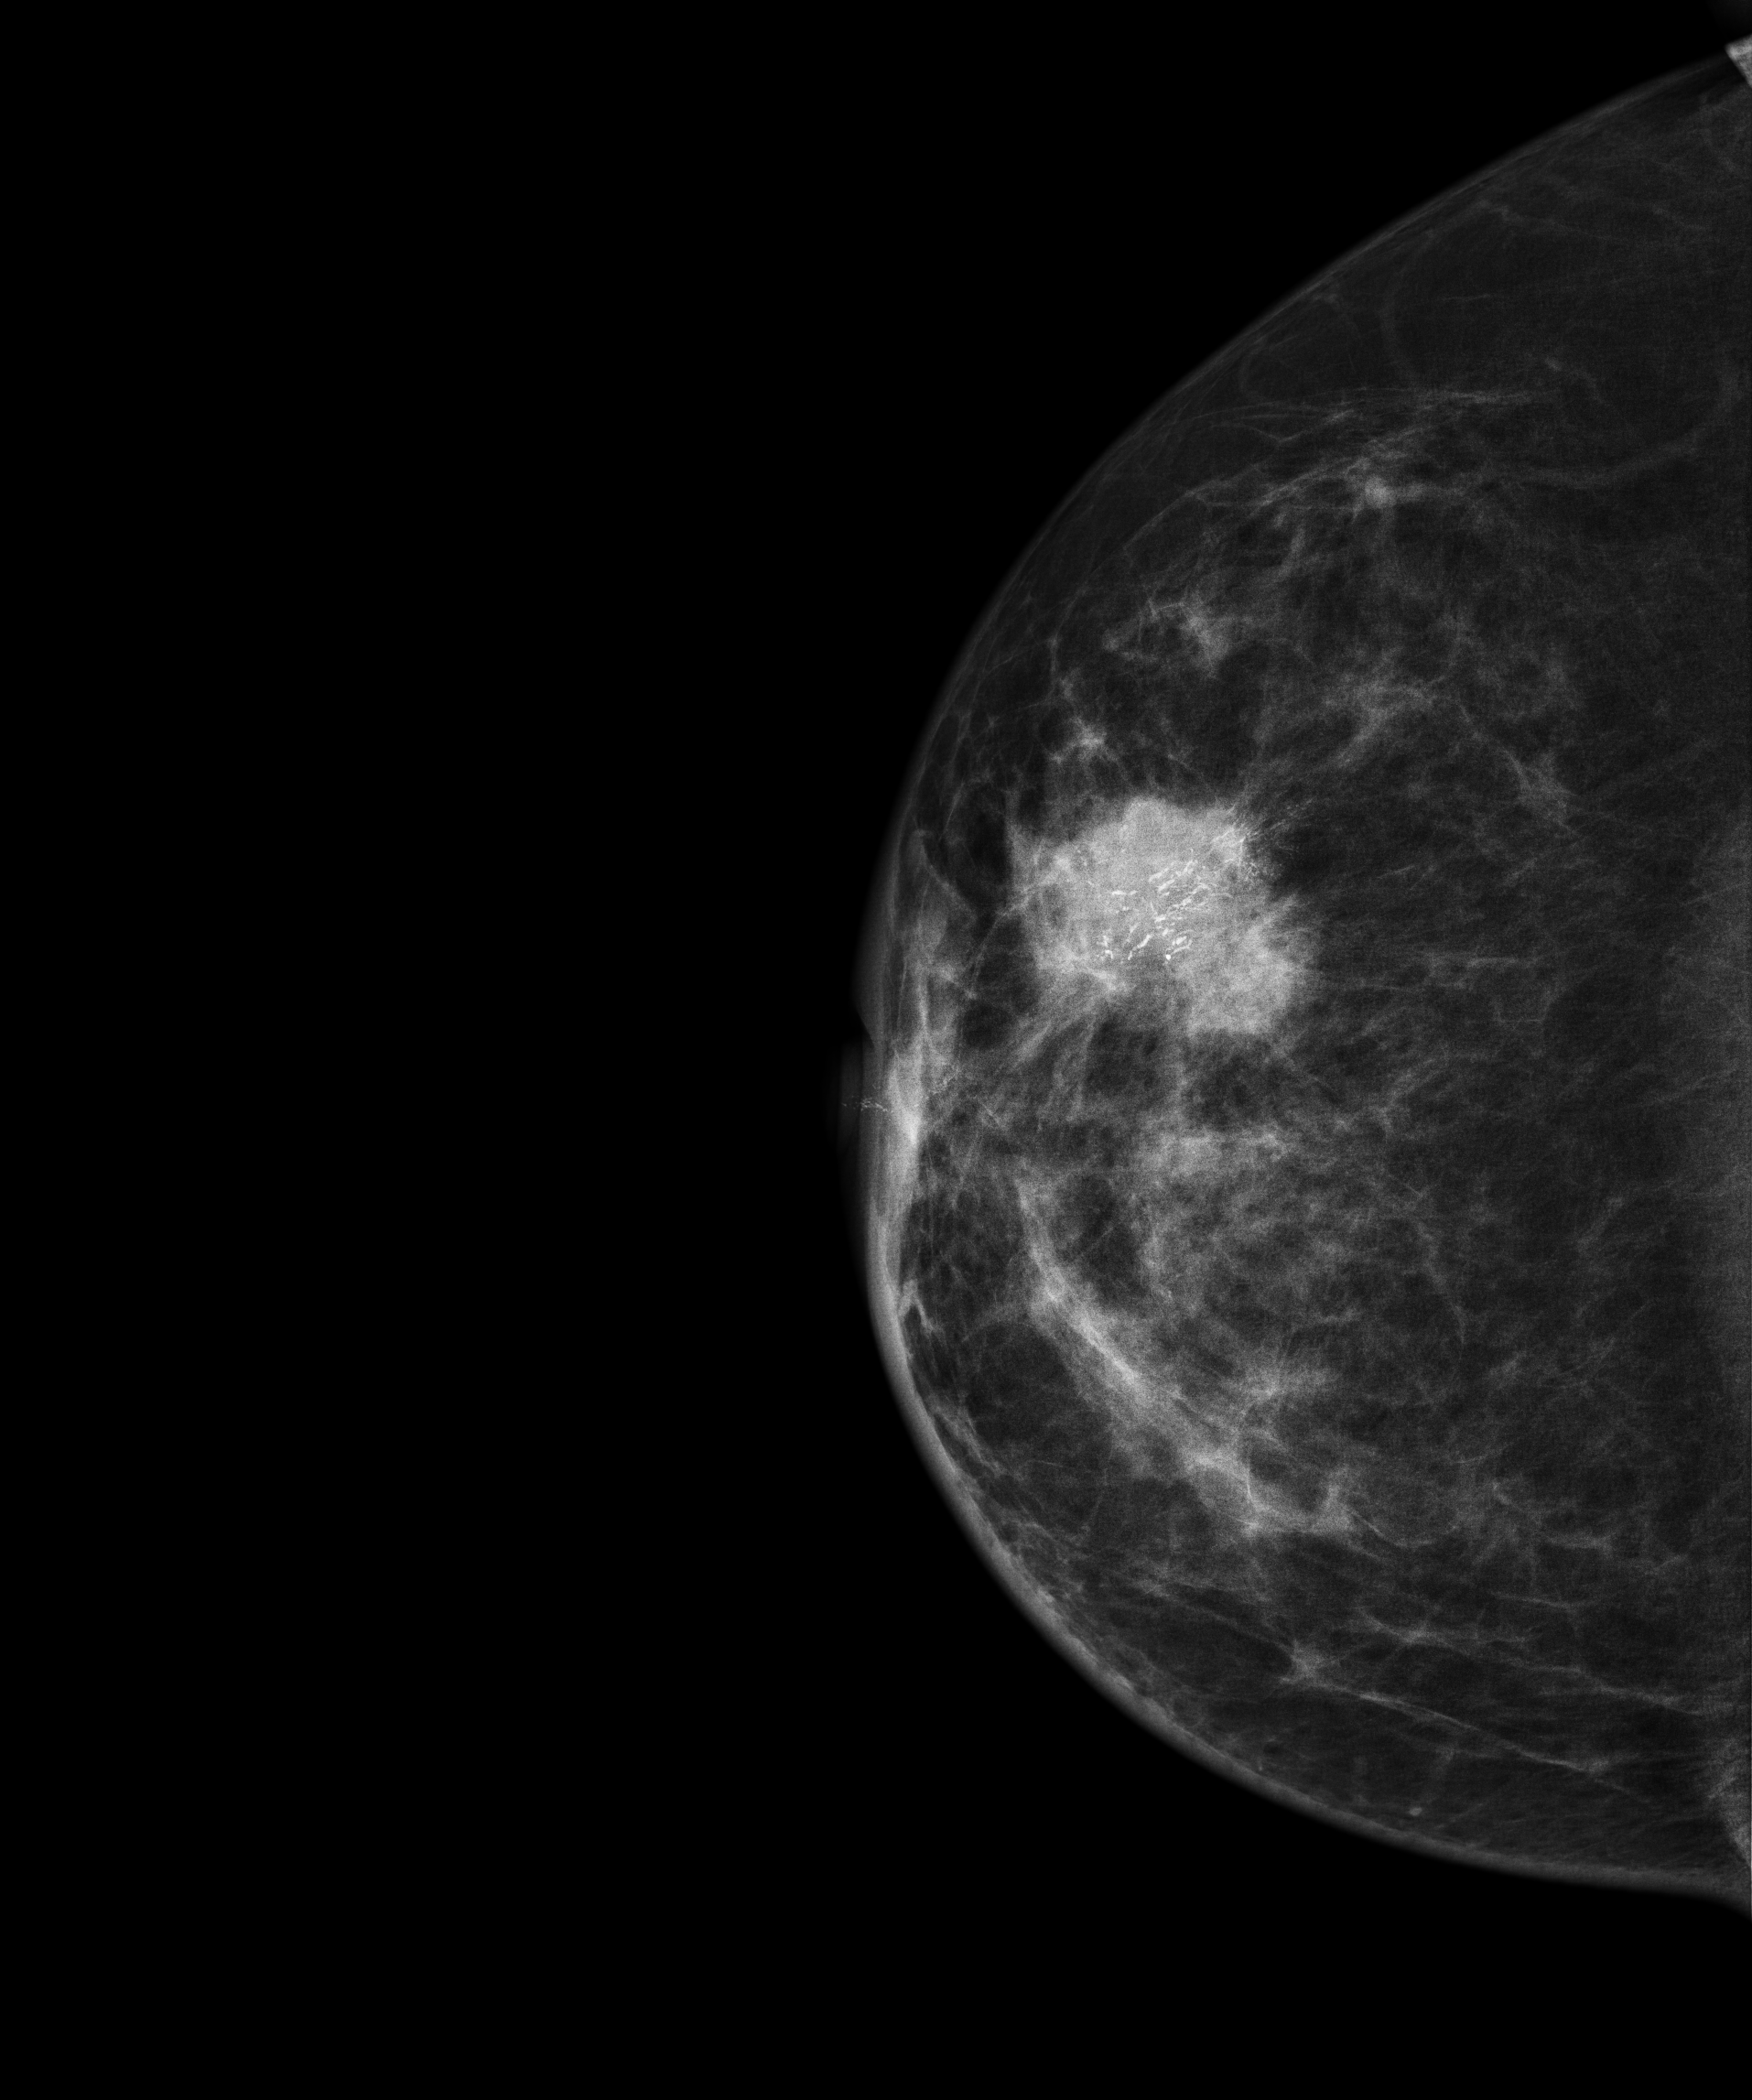
Mammogram, right breast, cranio-caudal view. 60-year-old patient.
This breast has a mass and calcifications, biopsy-proven malignant. Molecular subtype: HER2-enriched.